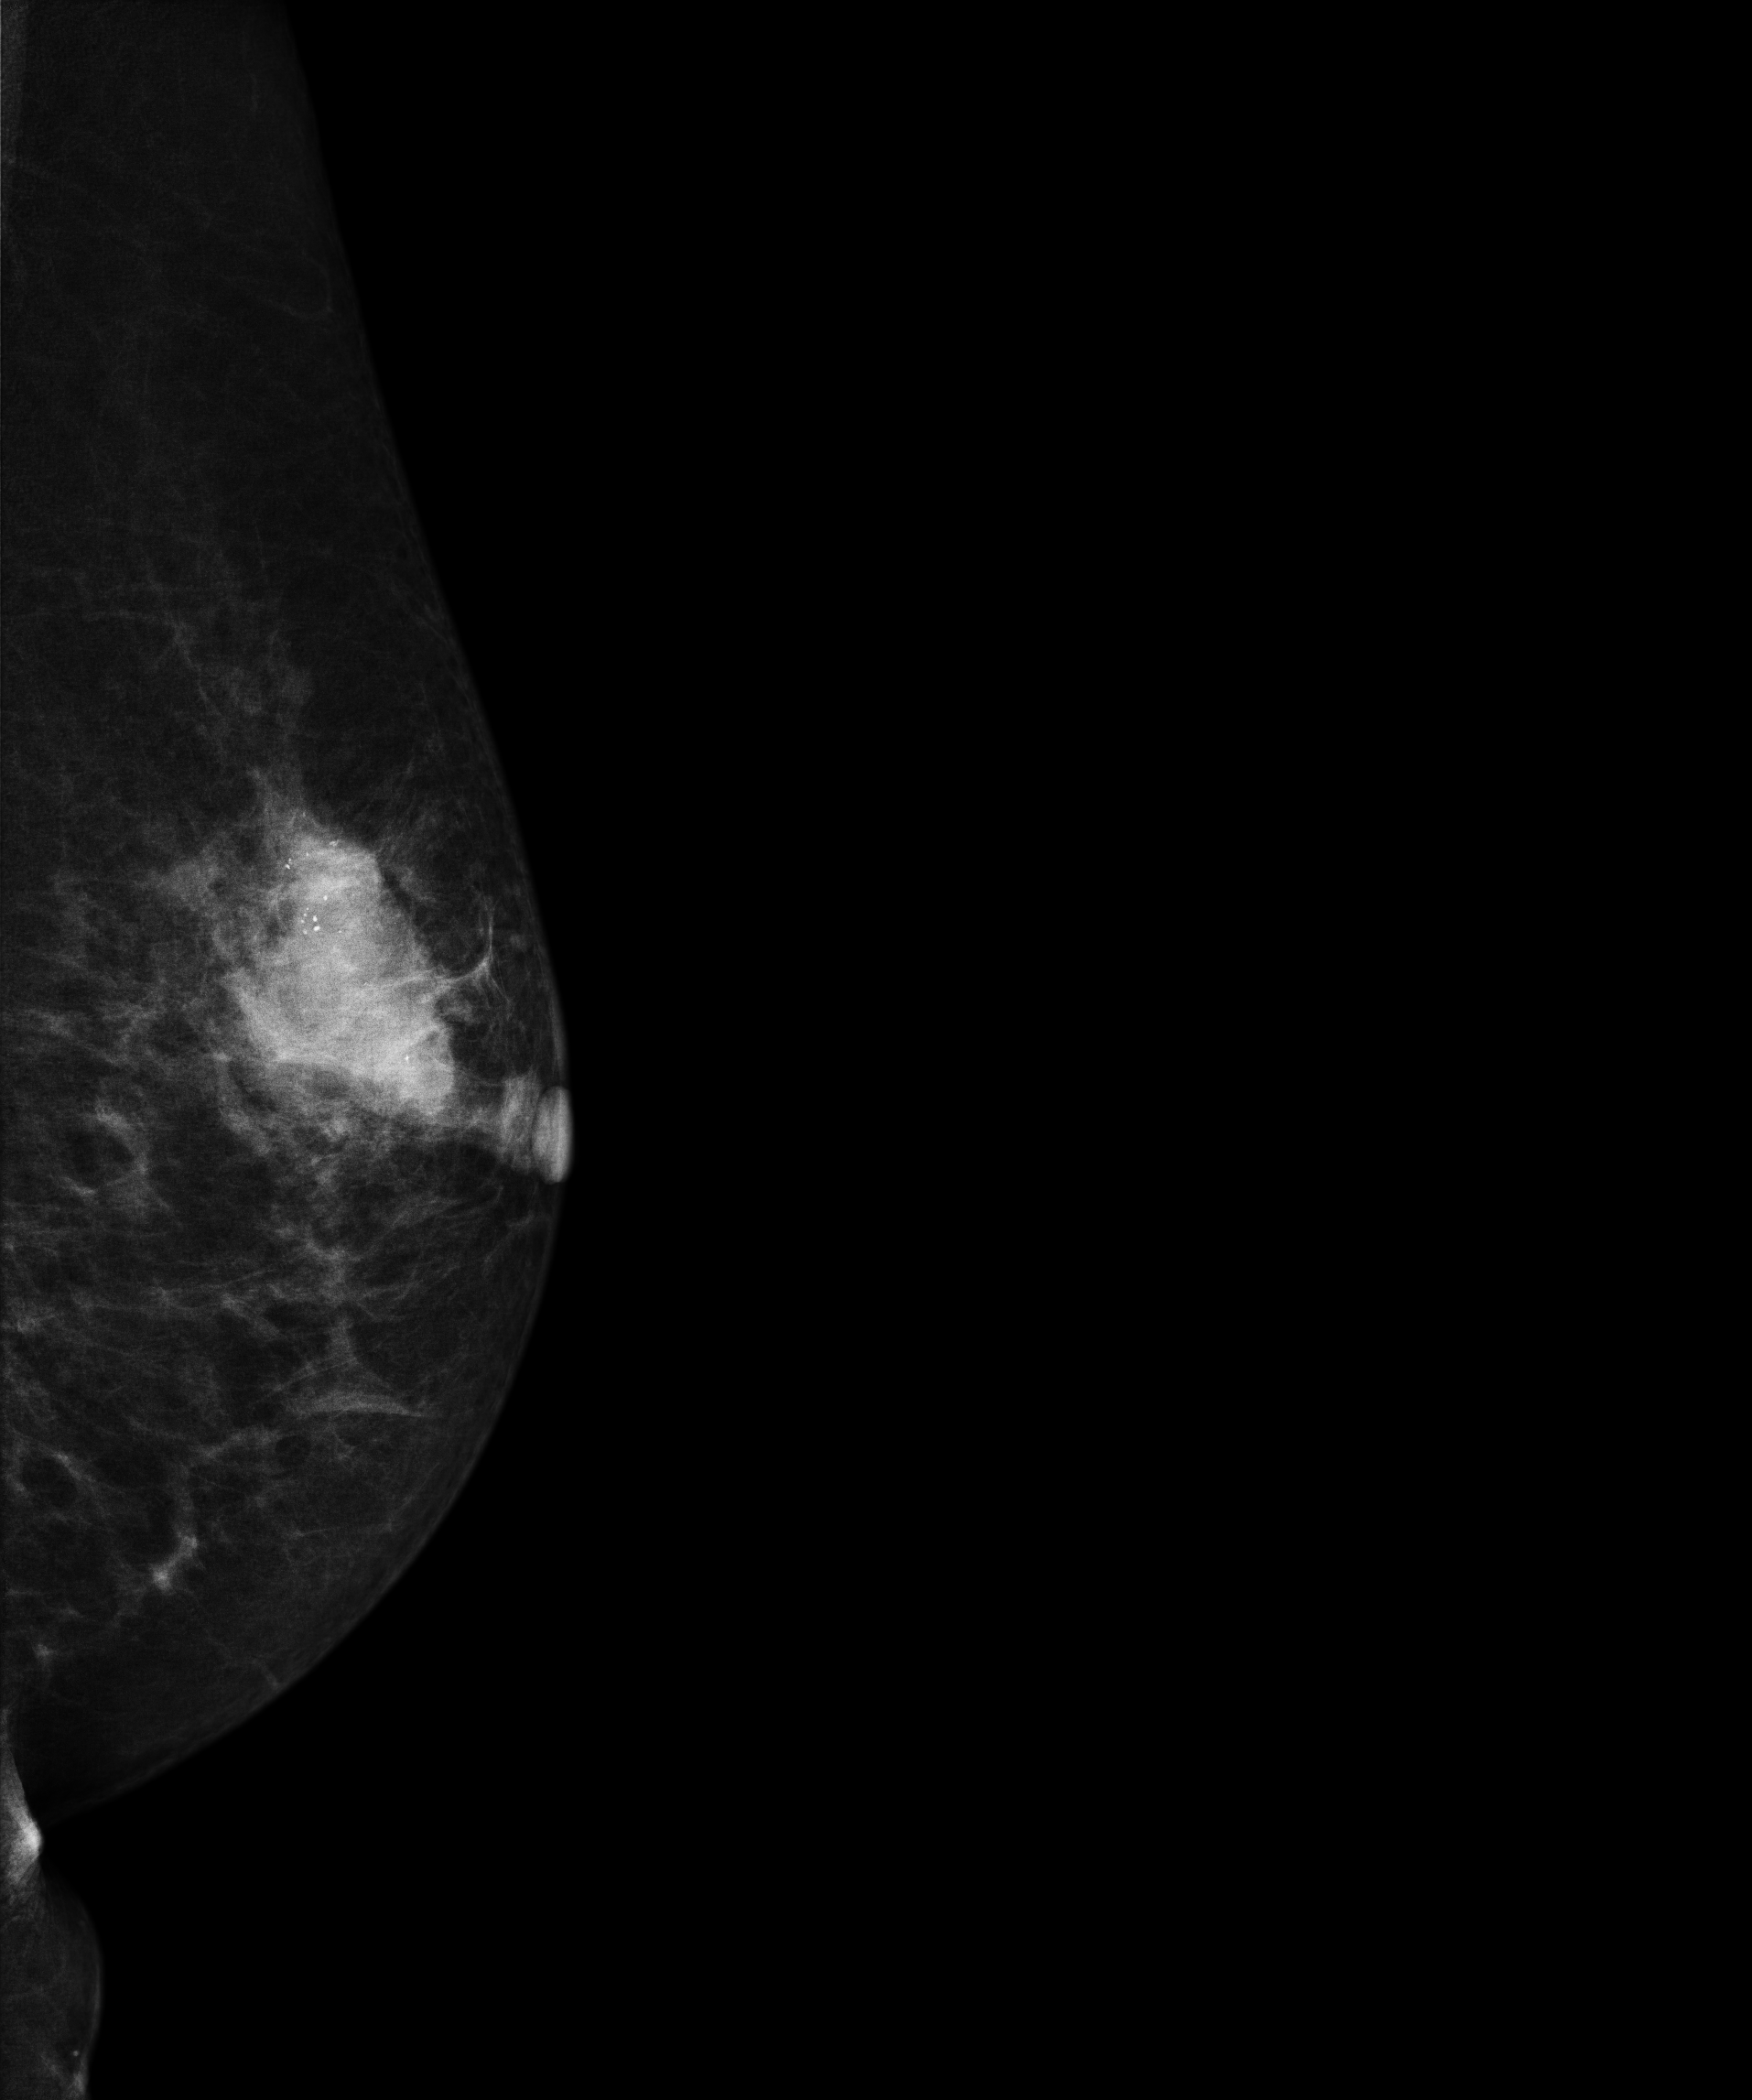
Mammogram — left medio-lateral oblique. 71-year-old patient.
This breast has a mass and calcifications, biopsy-proven malignant.